Digital mammography. Right breast, MLO projection. 59-year-old patient.
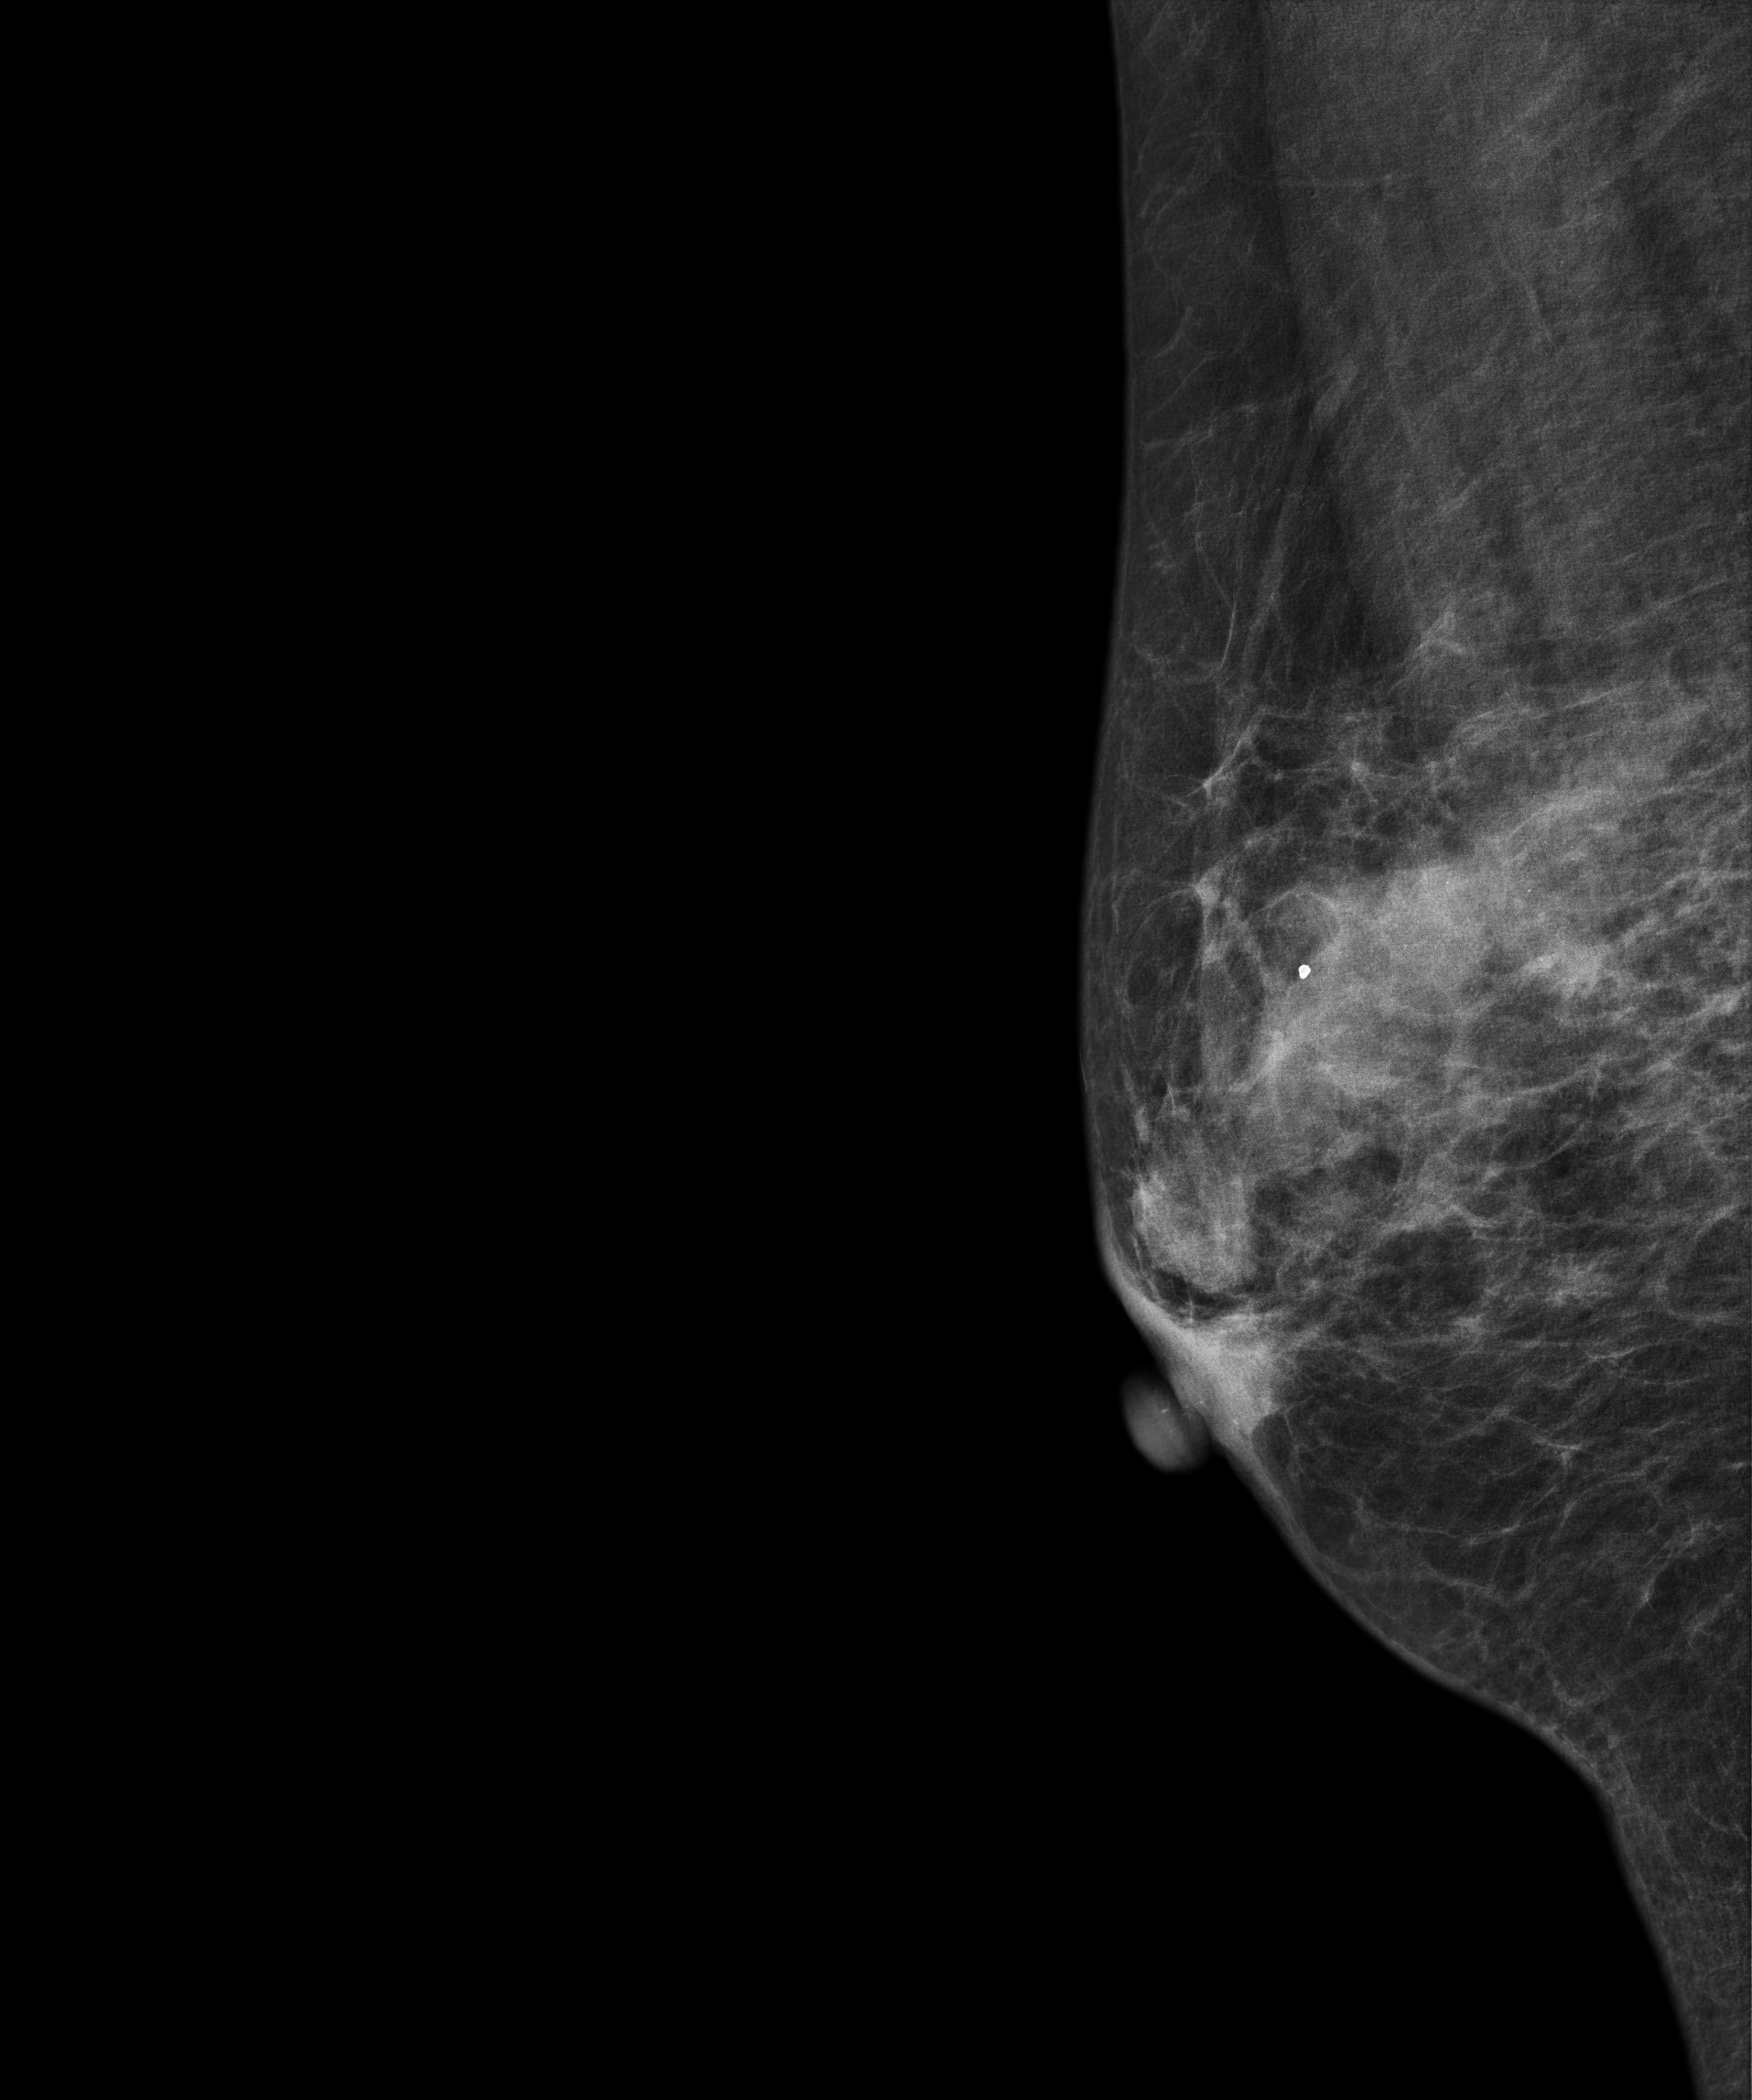
This breast has a mass and calcifications, biopsy-confirmed malignant. Molecular subtype: luminal B.